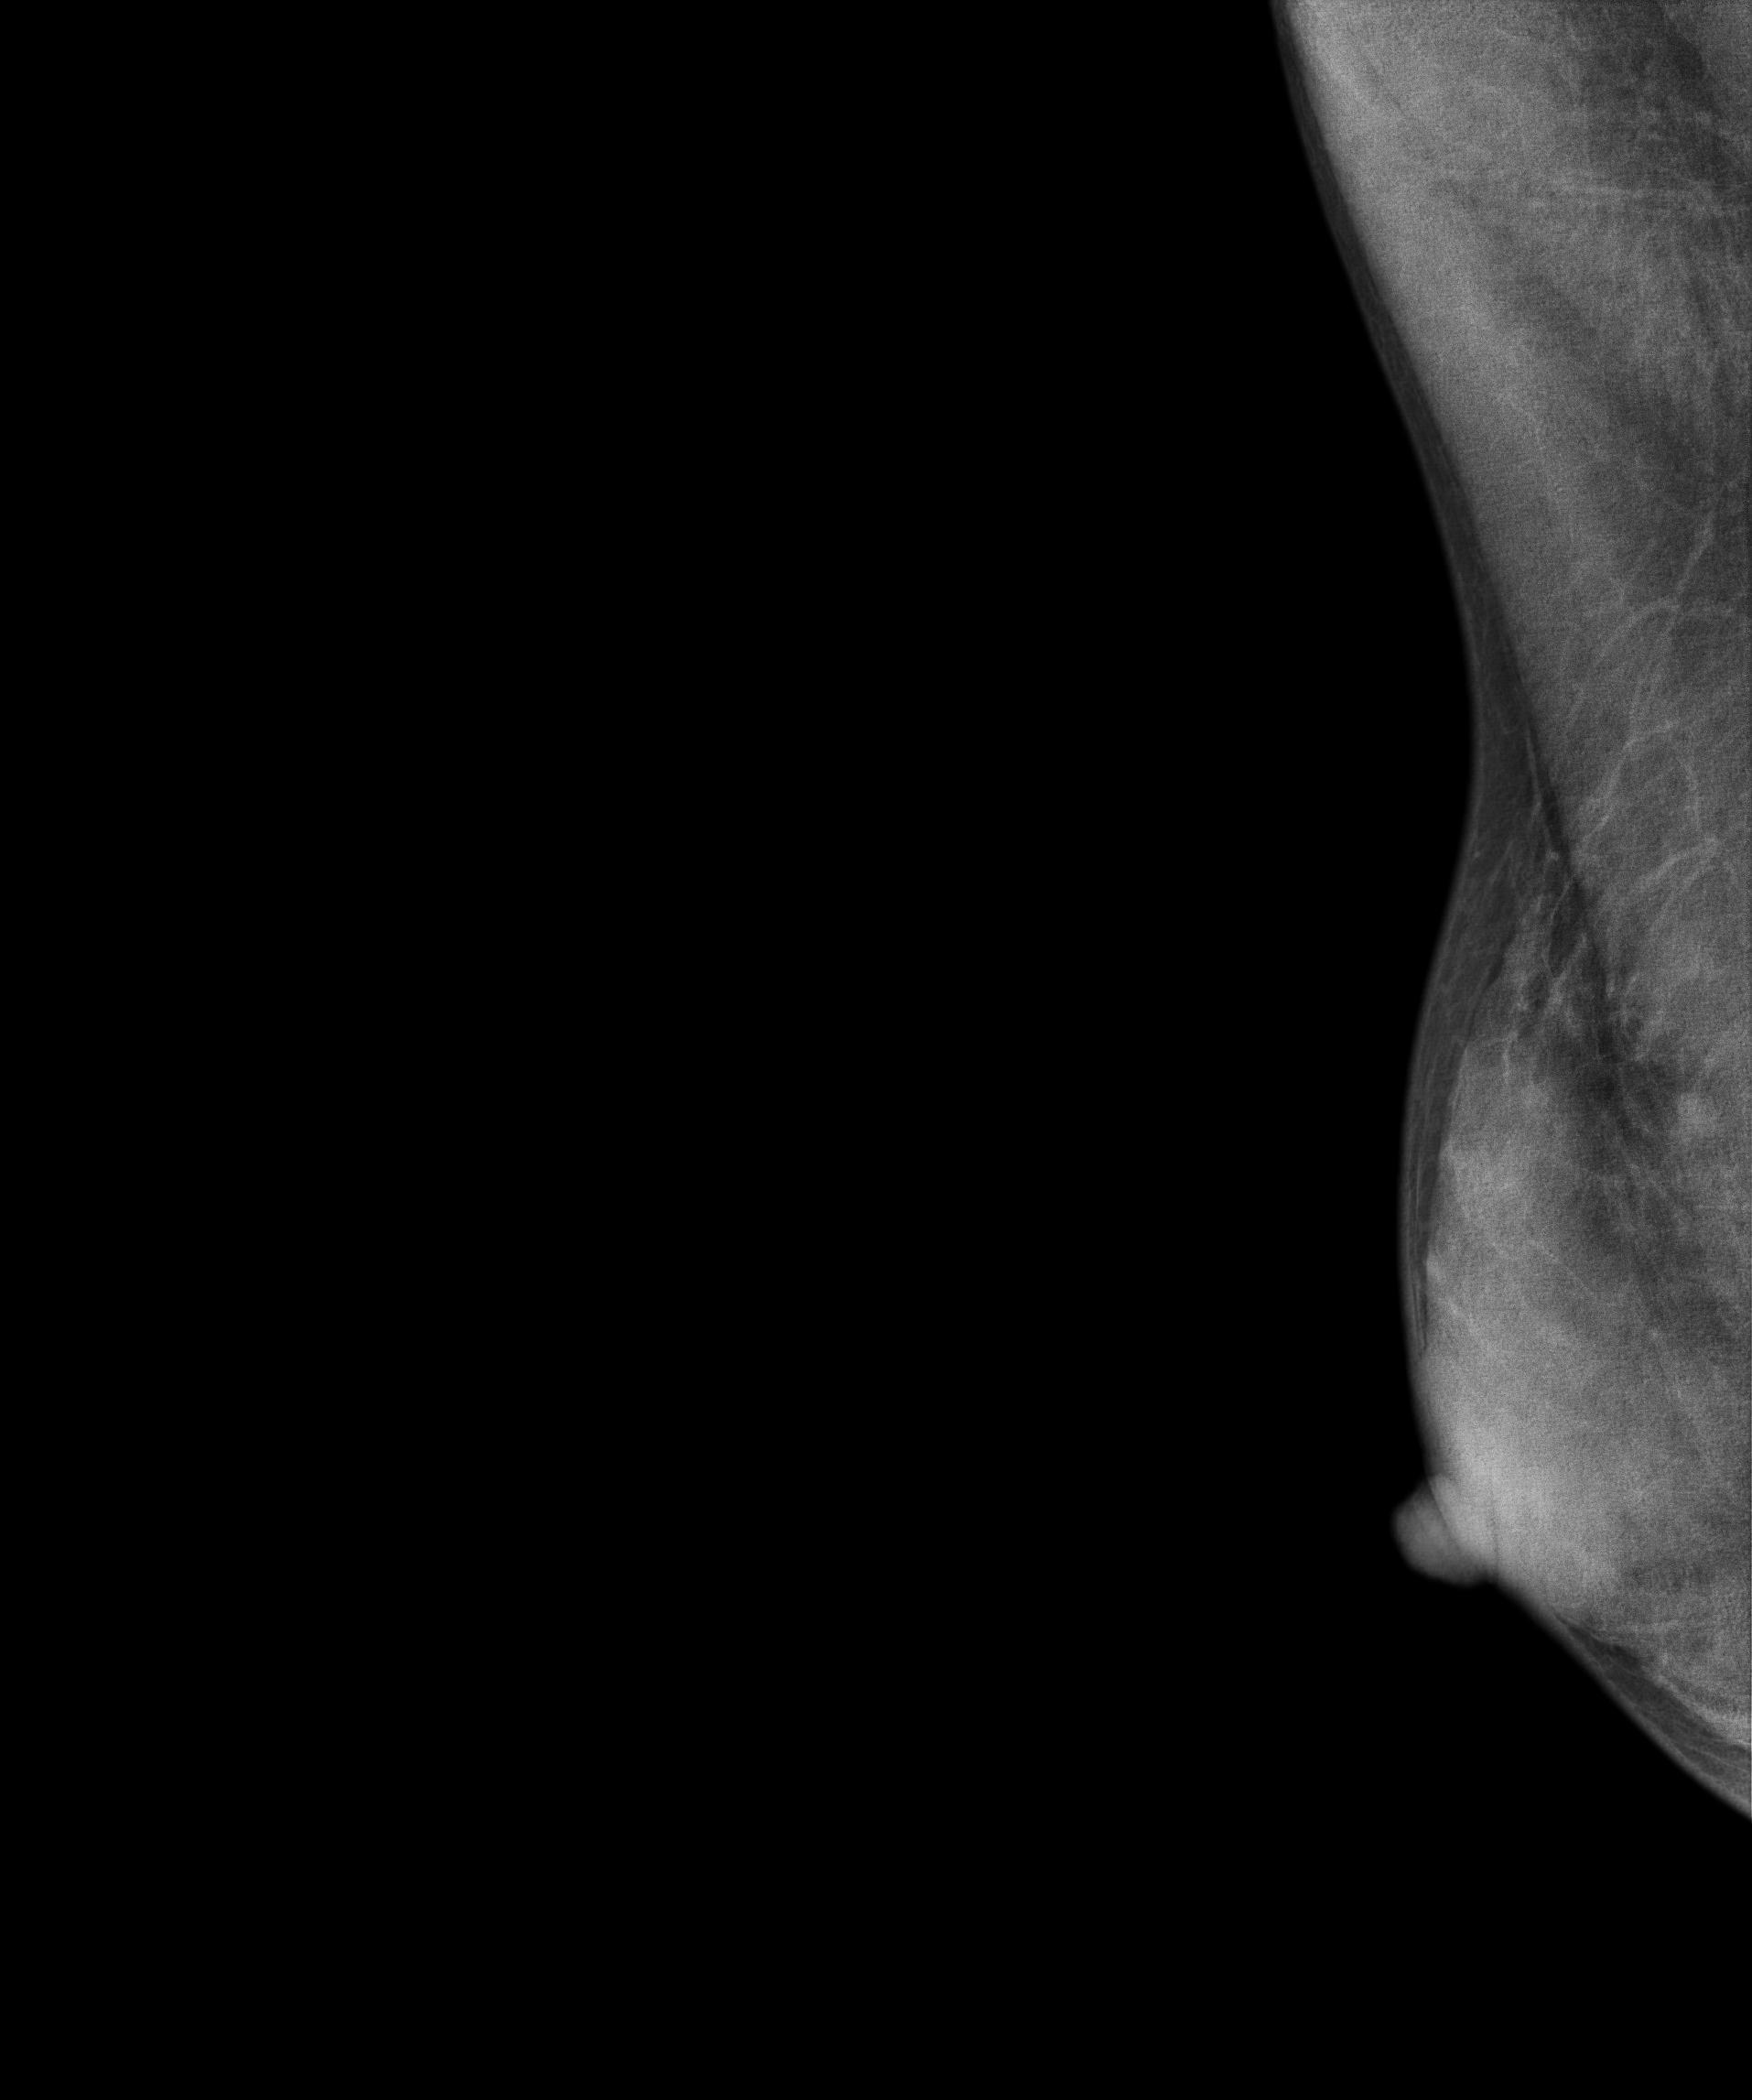
Mammogram — right medio-lateral oblique. Patient age 31.
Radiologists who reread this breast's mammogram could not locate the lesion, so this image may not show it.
This breast has a mass, biopsy-confirmed benign.